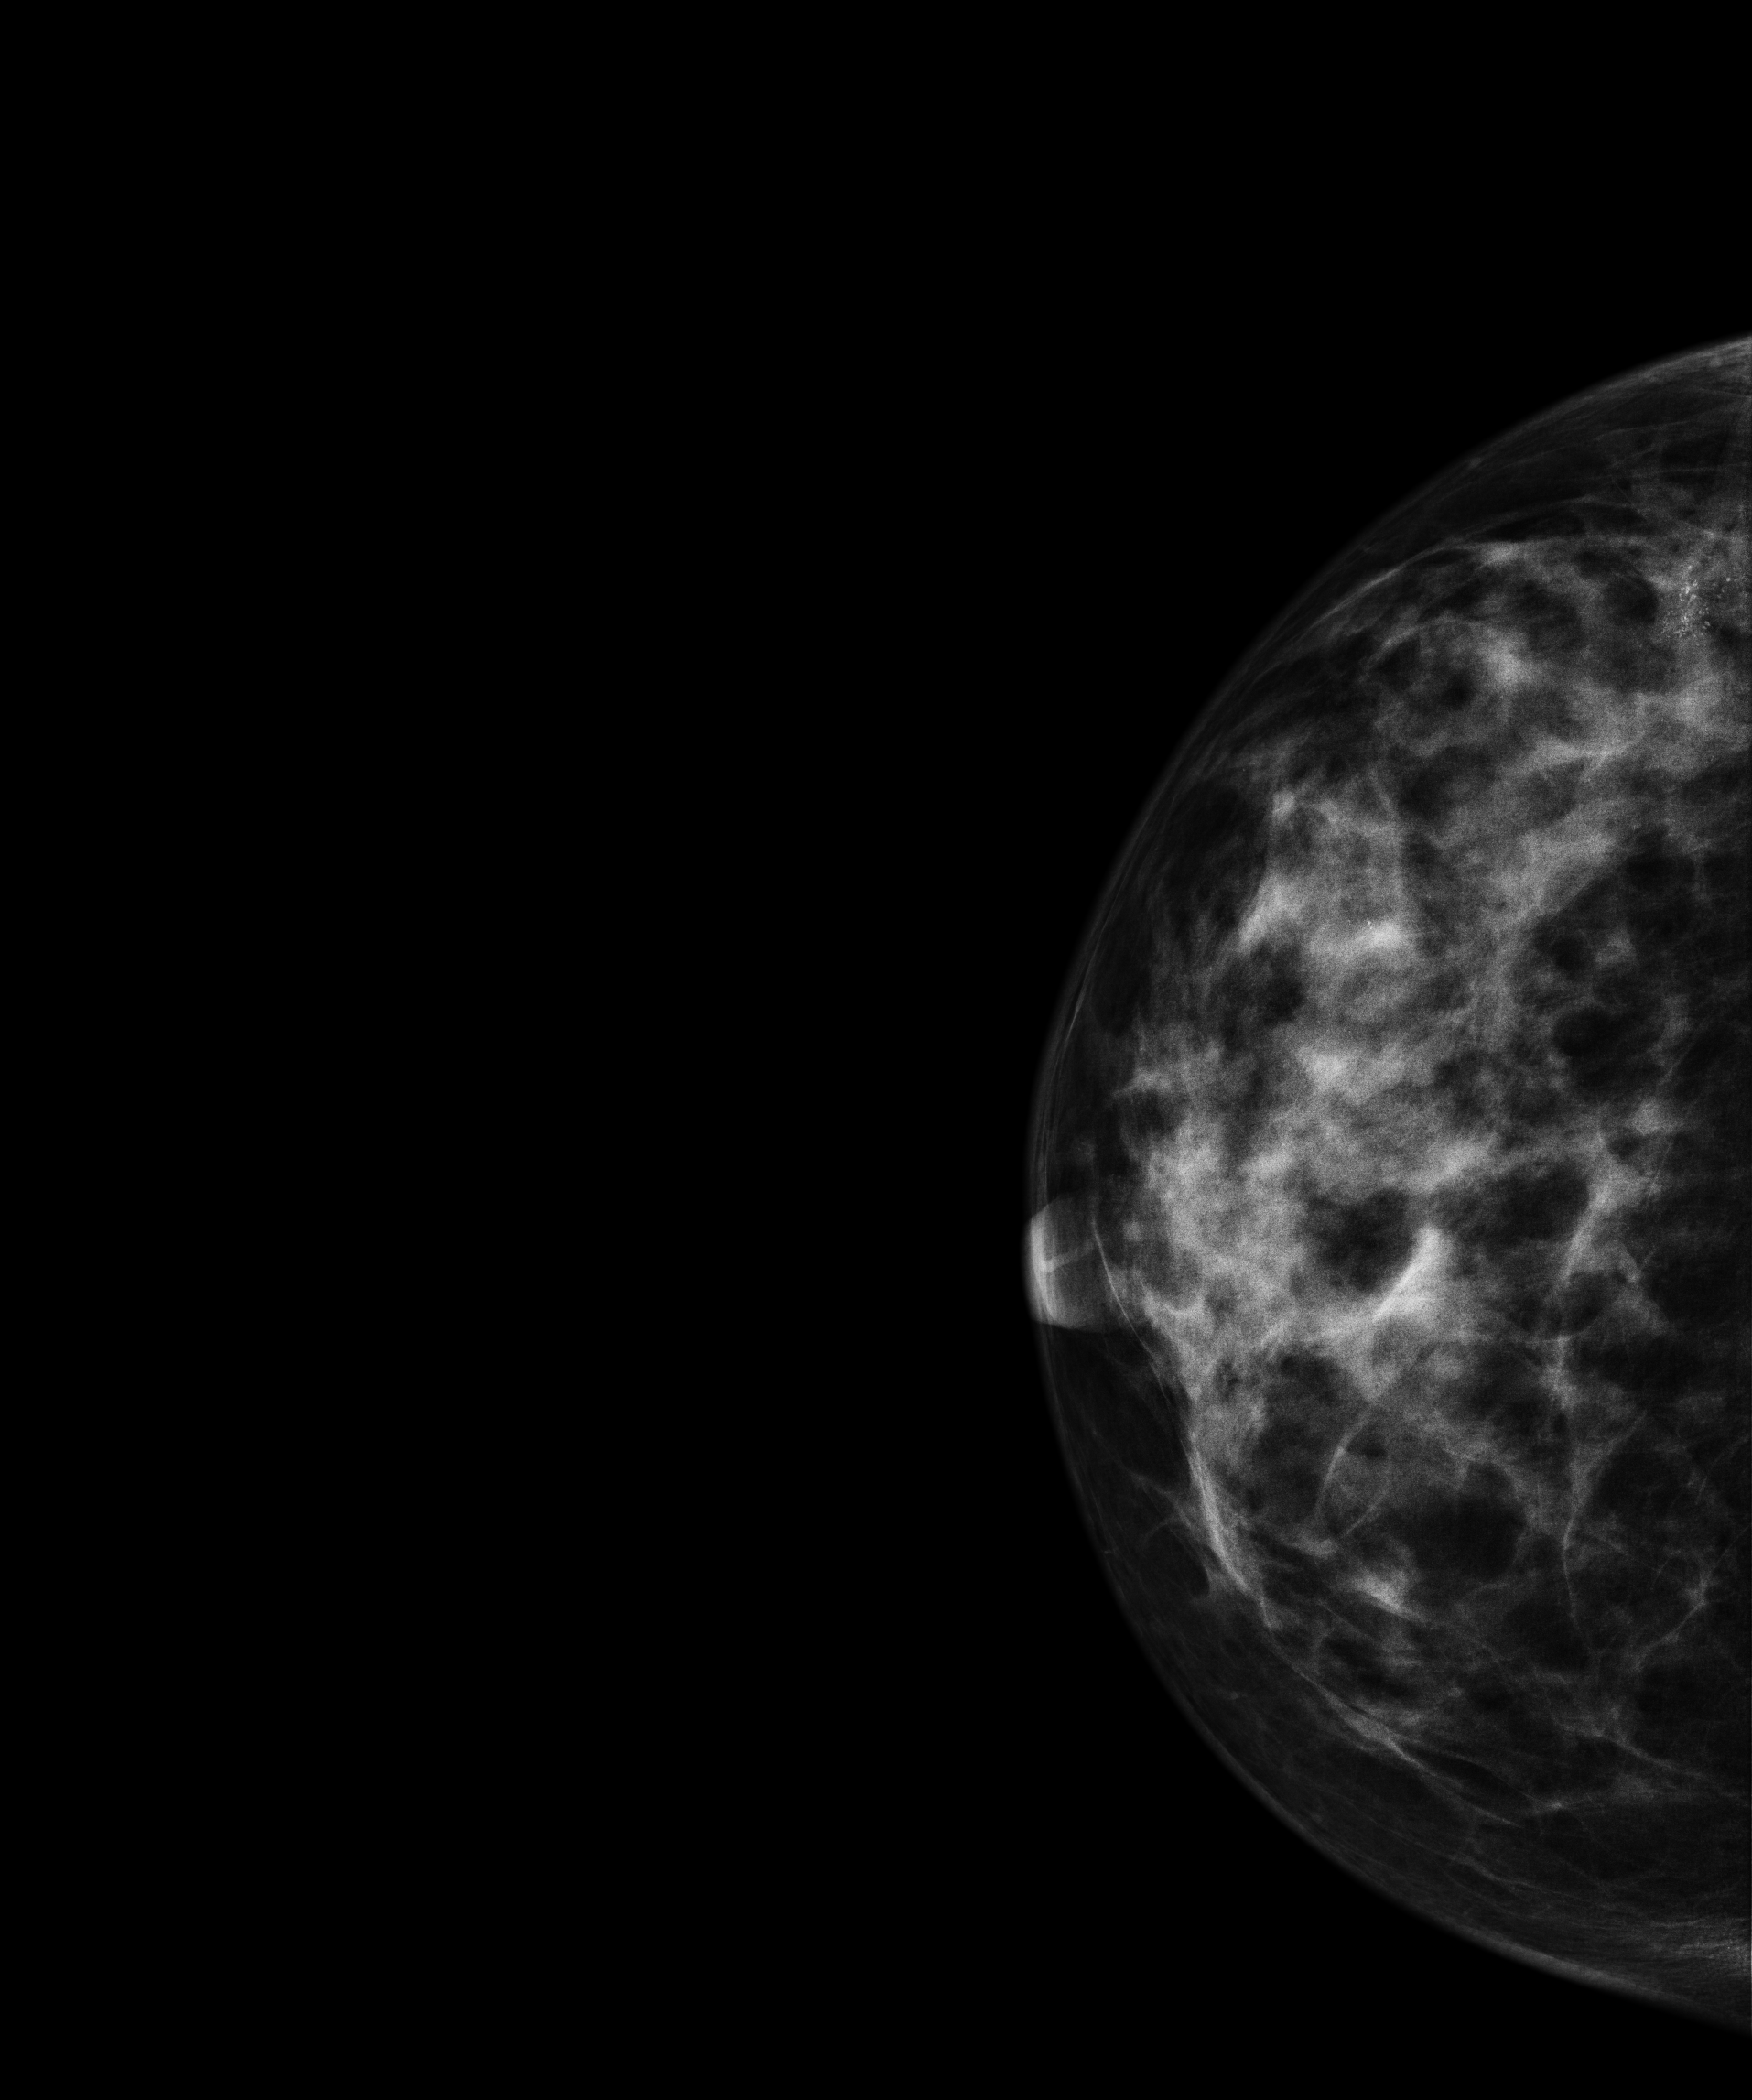
Mammogram — right CC. 32 y/o patient.
This breast has a mass and calcifications, biopsy-proven malignant.